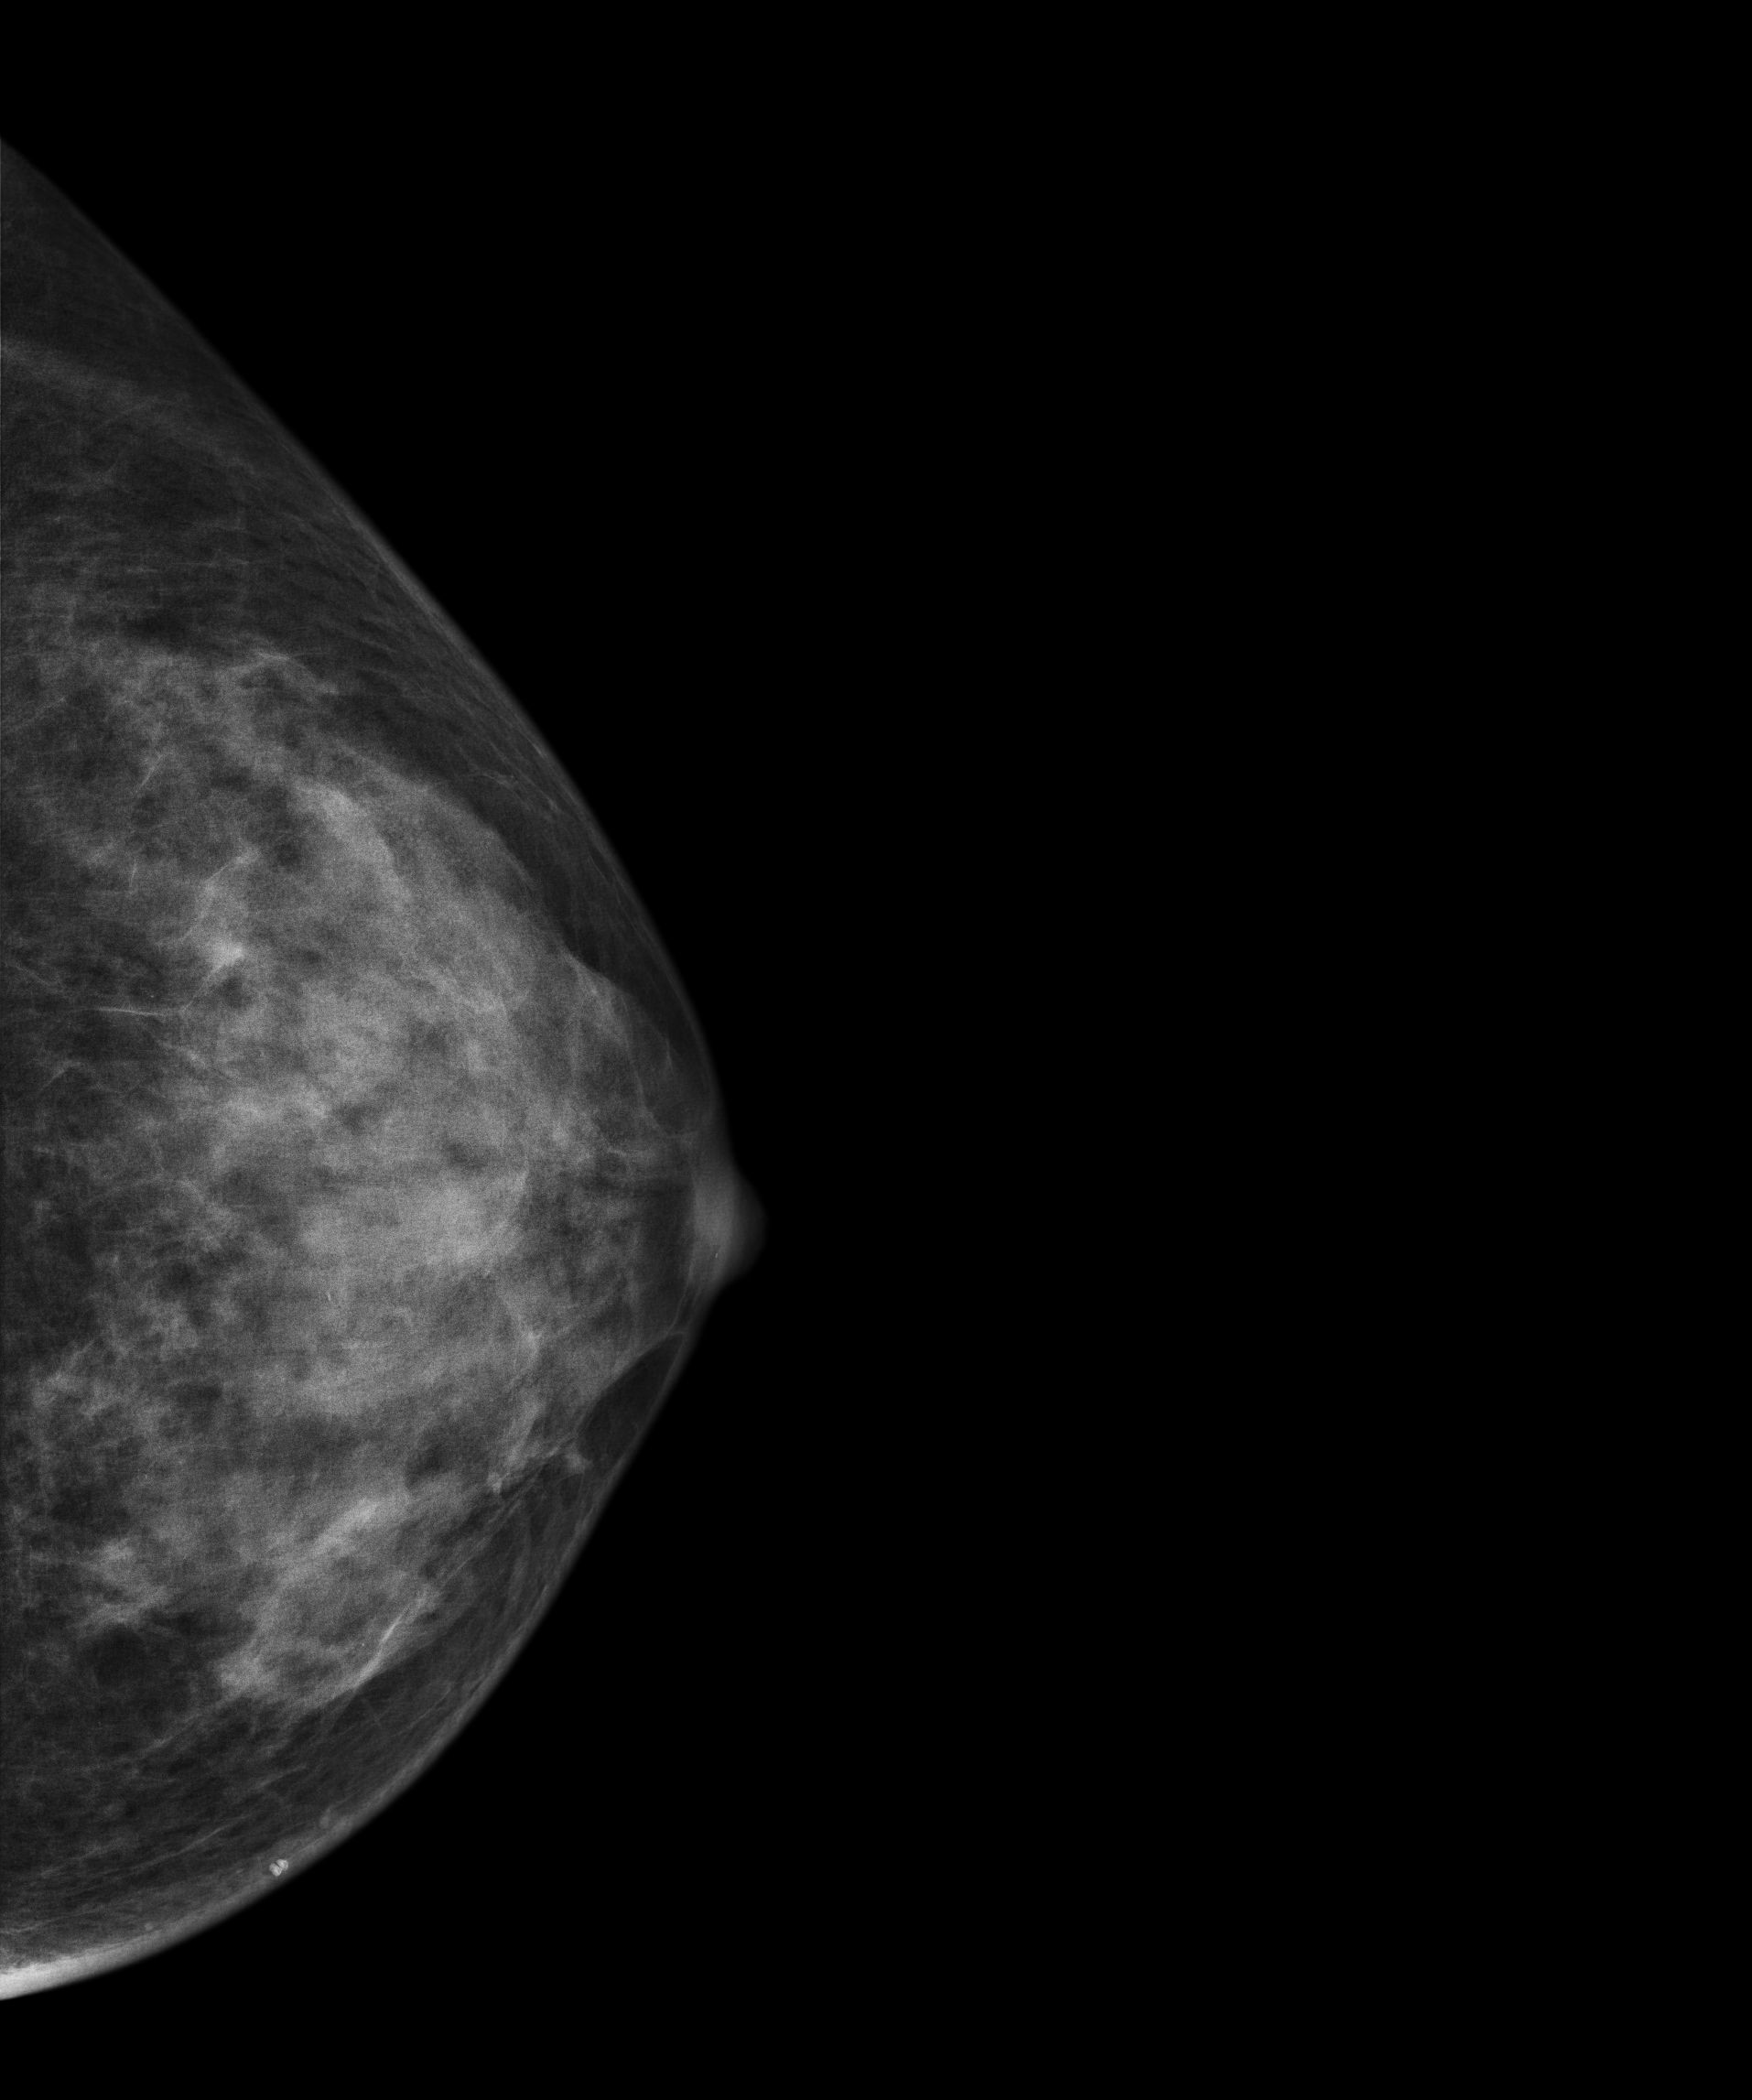
Digital mammography. Left breast, cranio-caudal projection. Patient age 52.
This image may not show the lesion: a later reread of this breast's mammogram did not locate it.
This breast has a mass and calcifications, biopsy-confirmed benign.